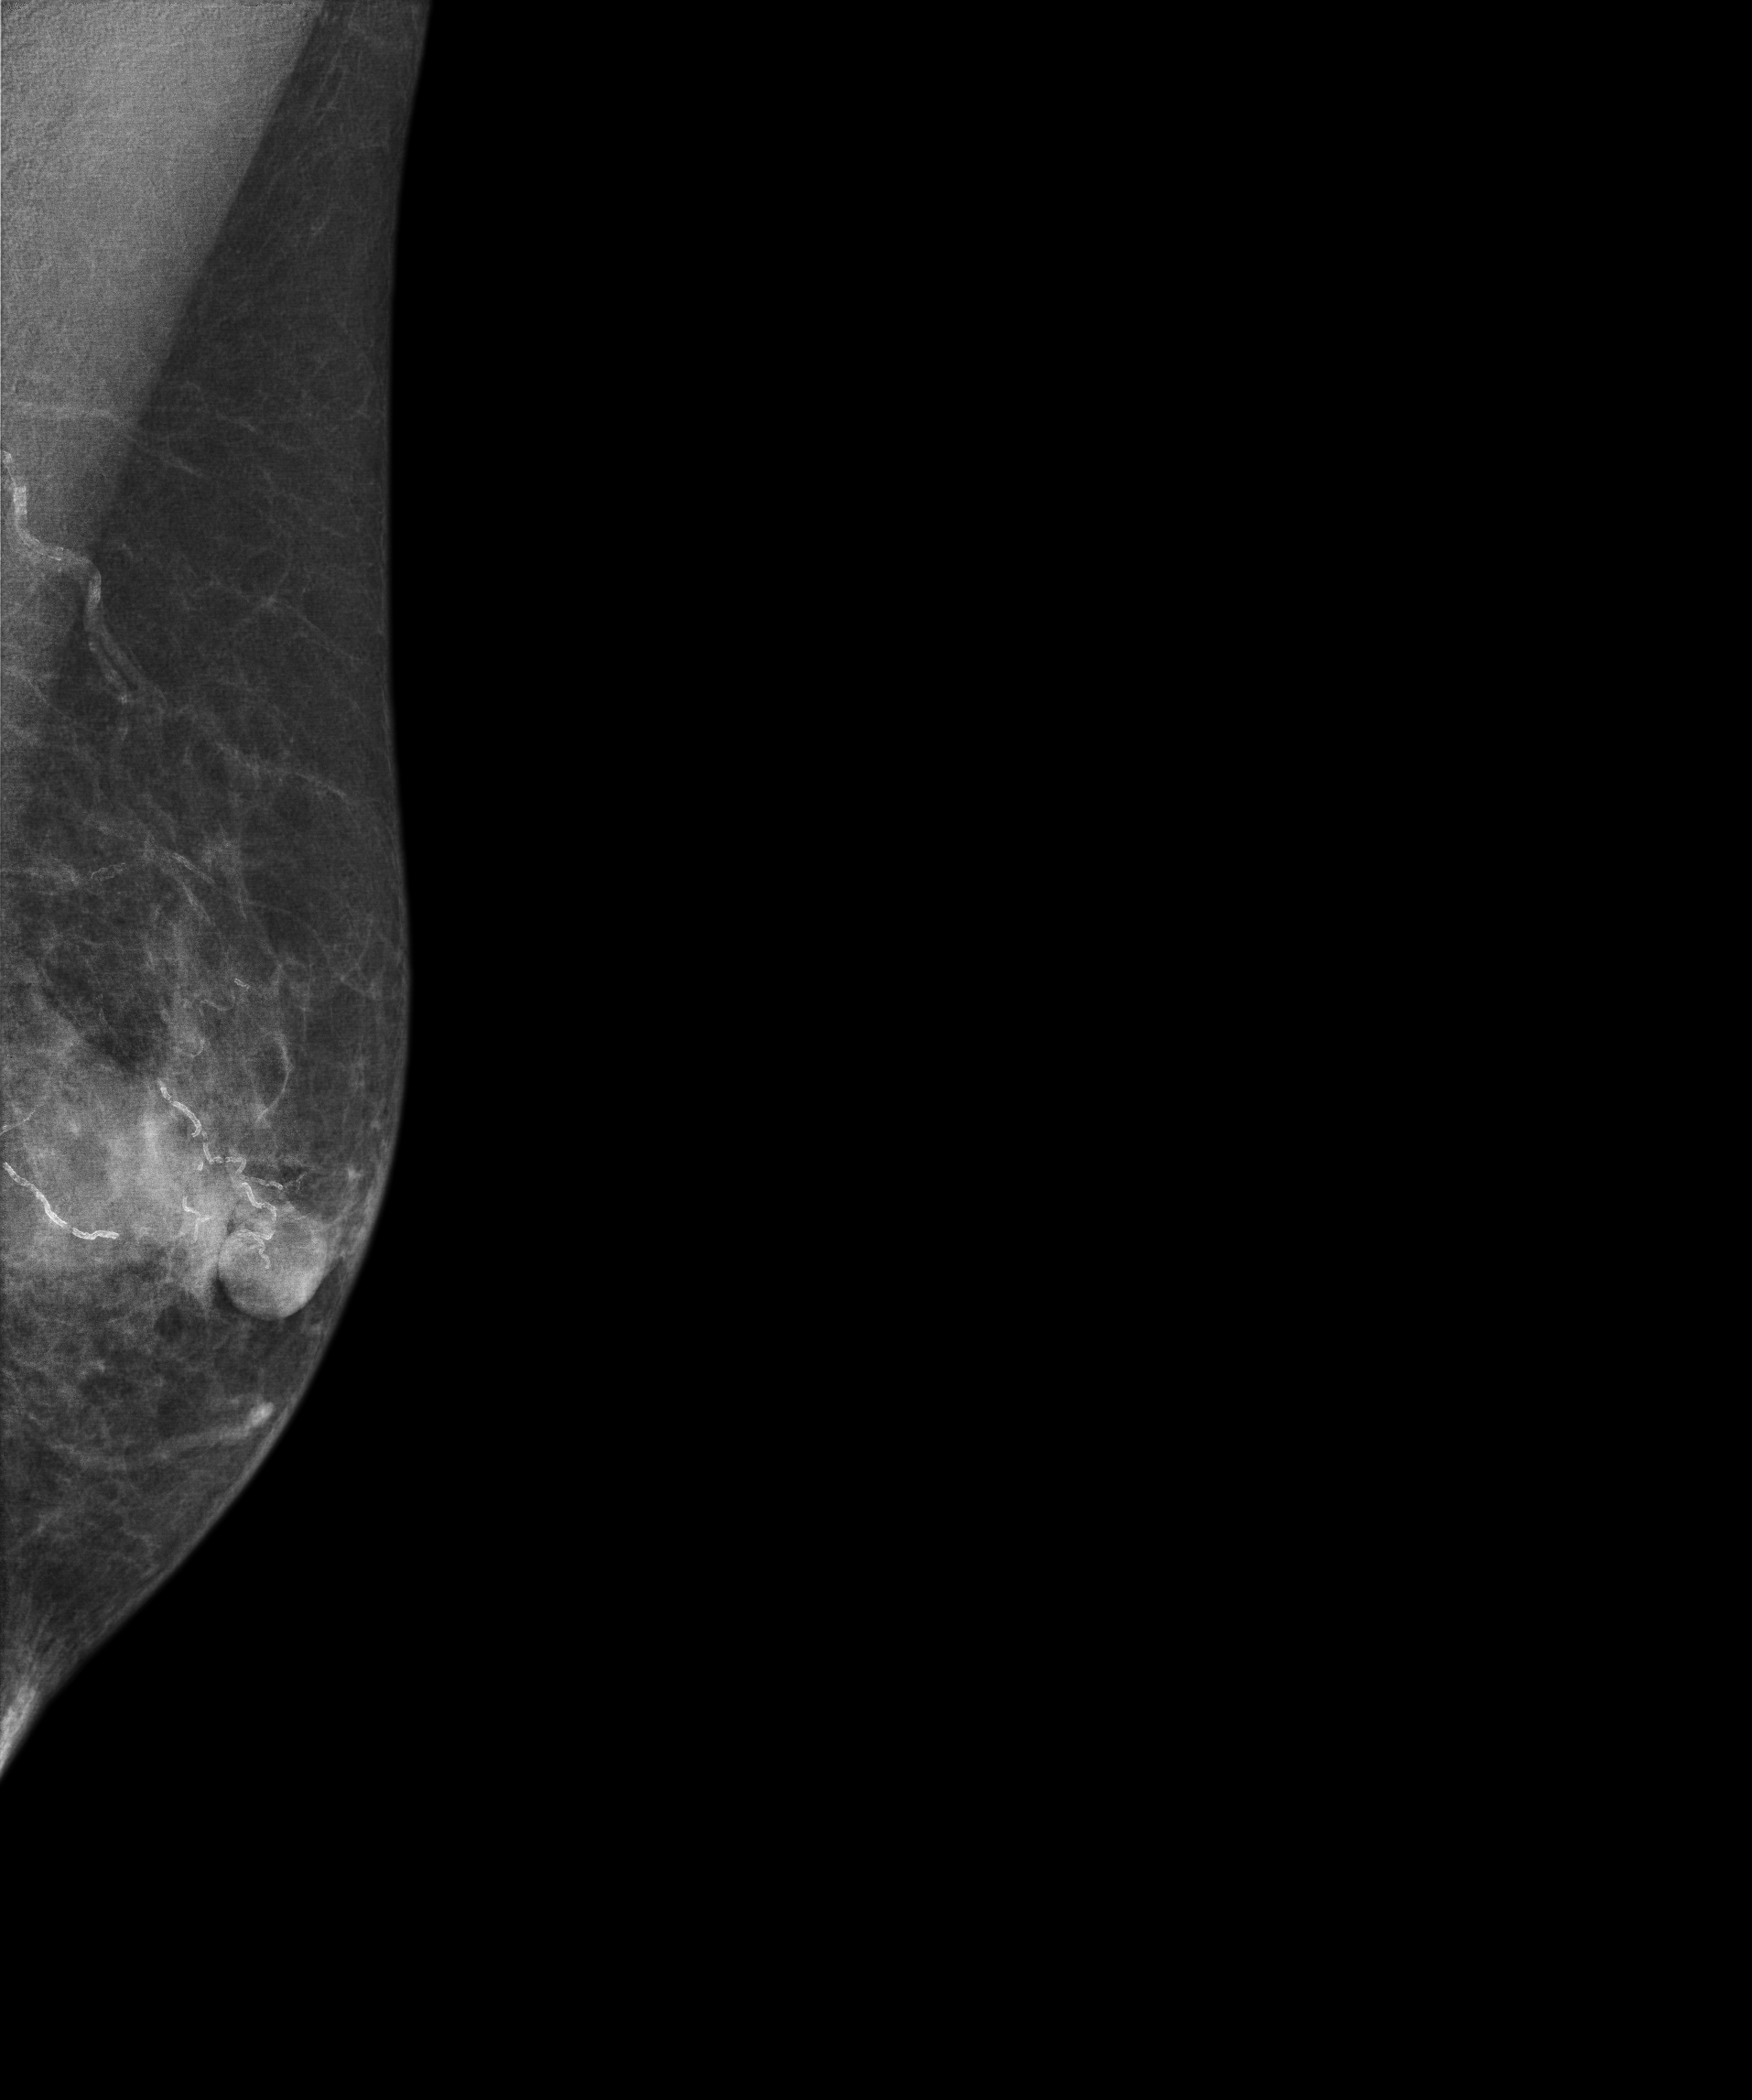
Medio-lateral oblique mammogram of the left breast. 85-year-old patient.
This breast has a mass, biopsy-confirmed malignant. Molecular subtype: triple-negative.